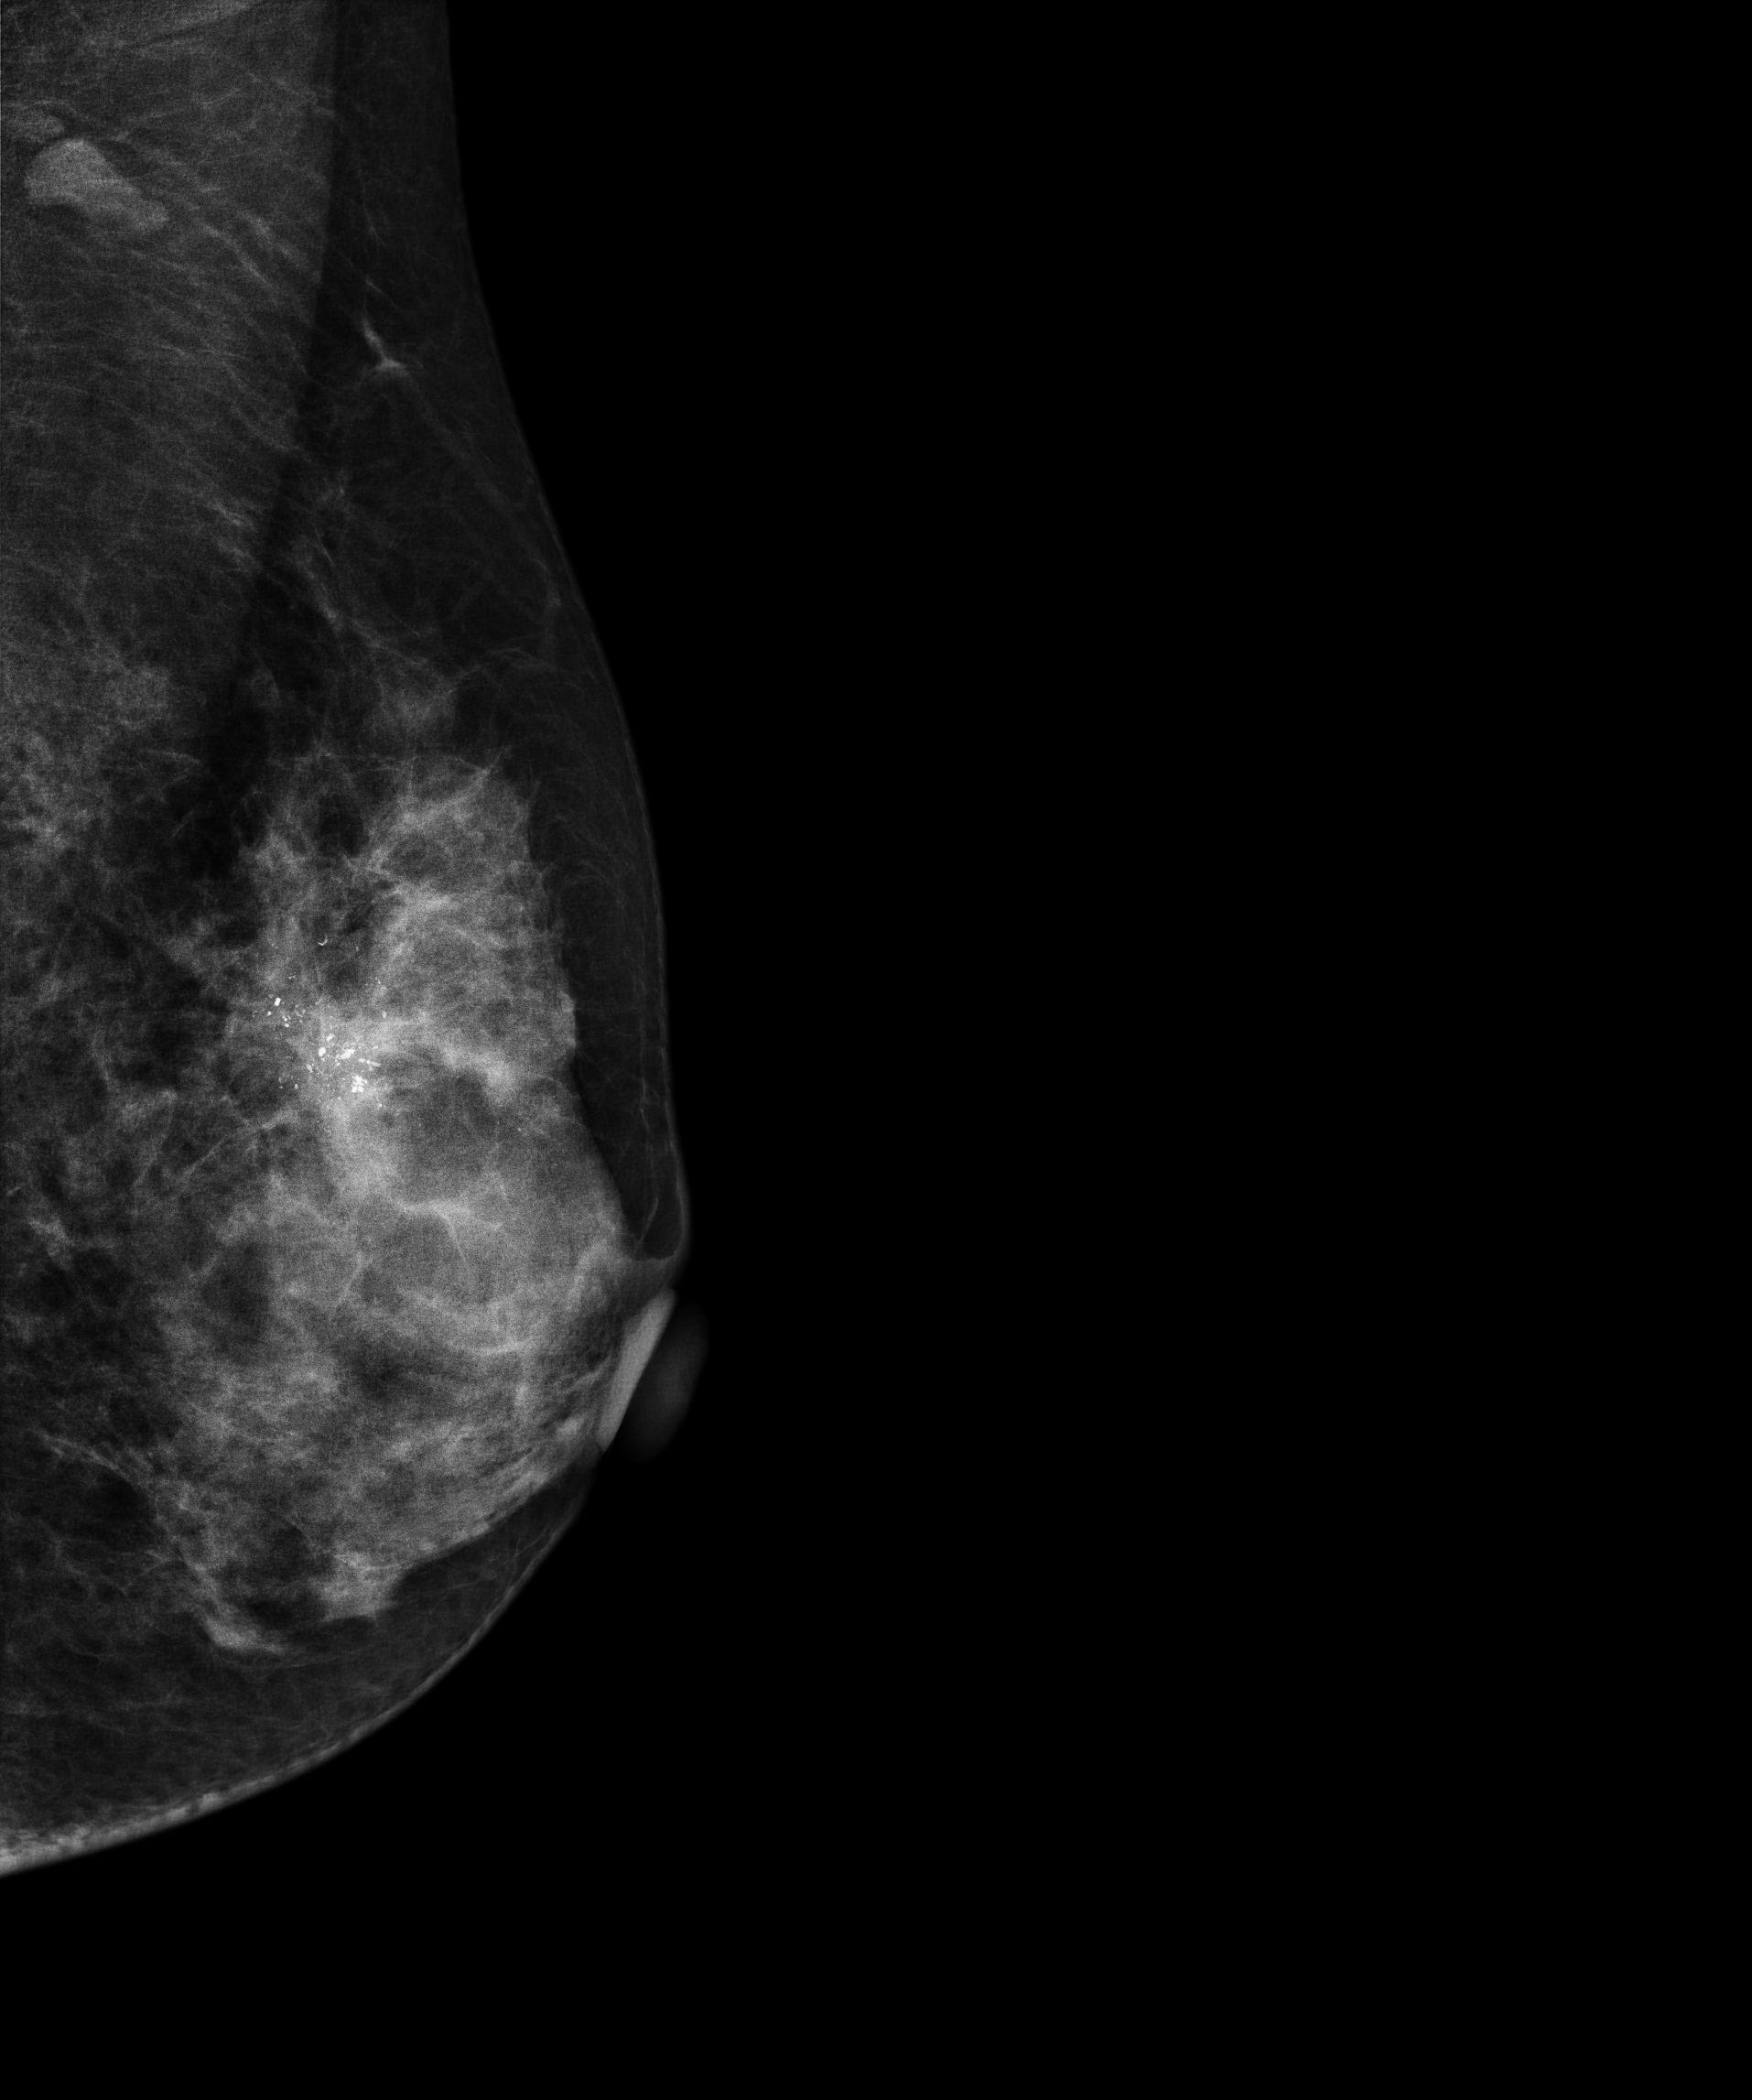
Mammogram — left medio-lateral oblique. Patient age 49.
This breast has a mass and calcifications, histologically confirmed malignant. Molecular subtype: HER2-enriched.